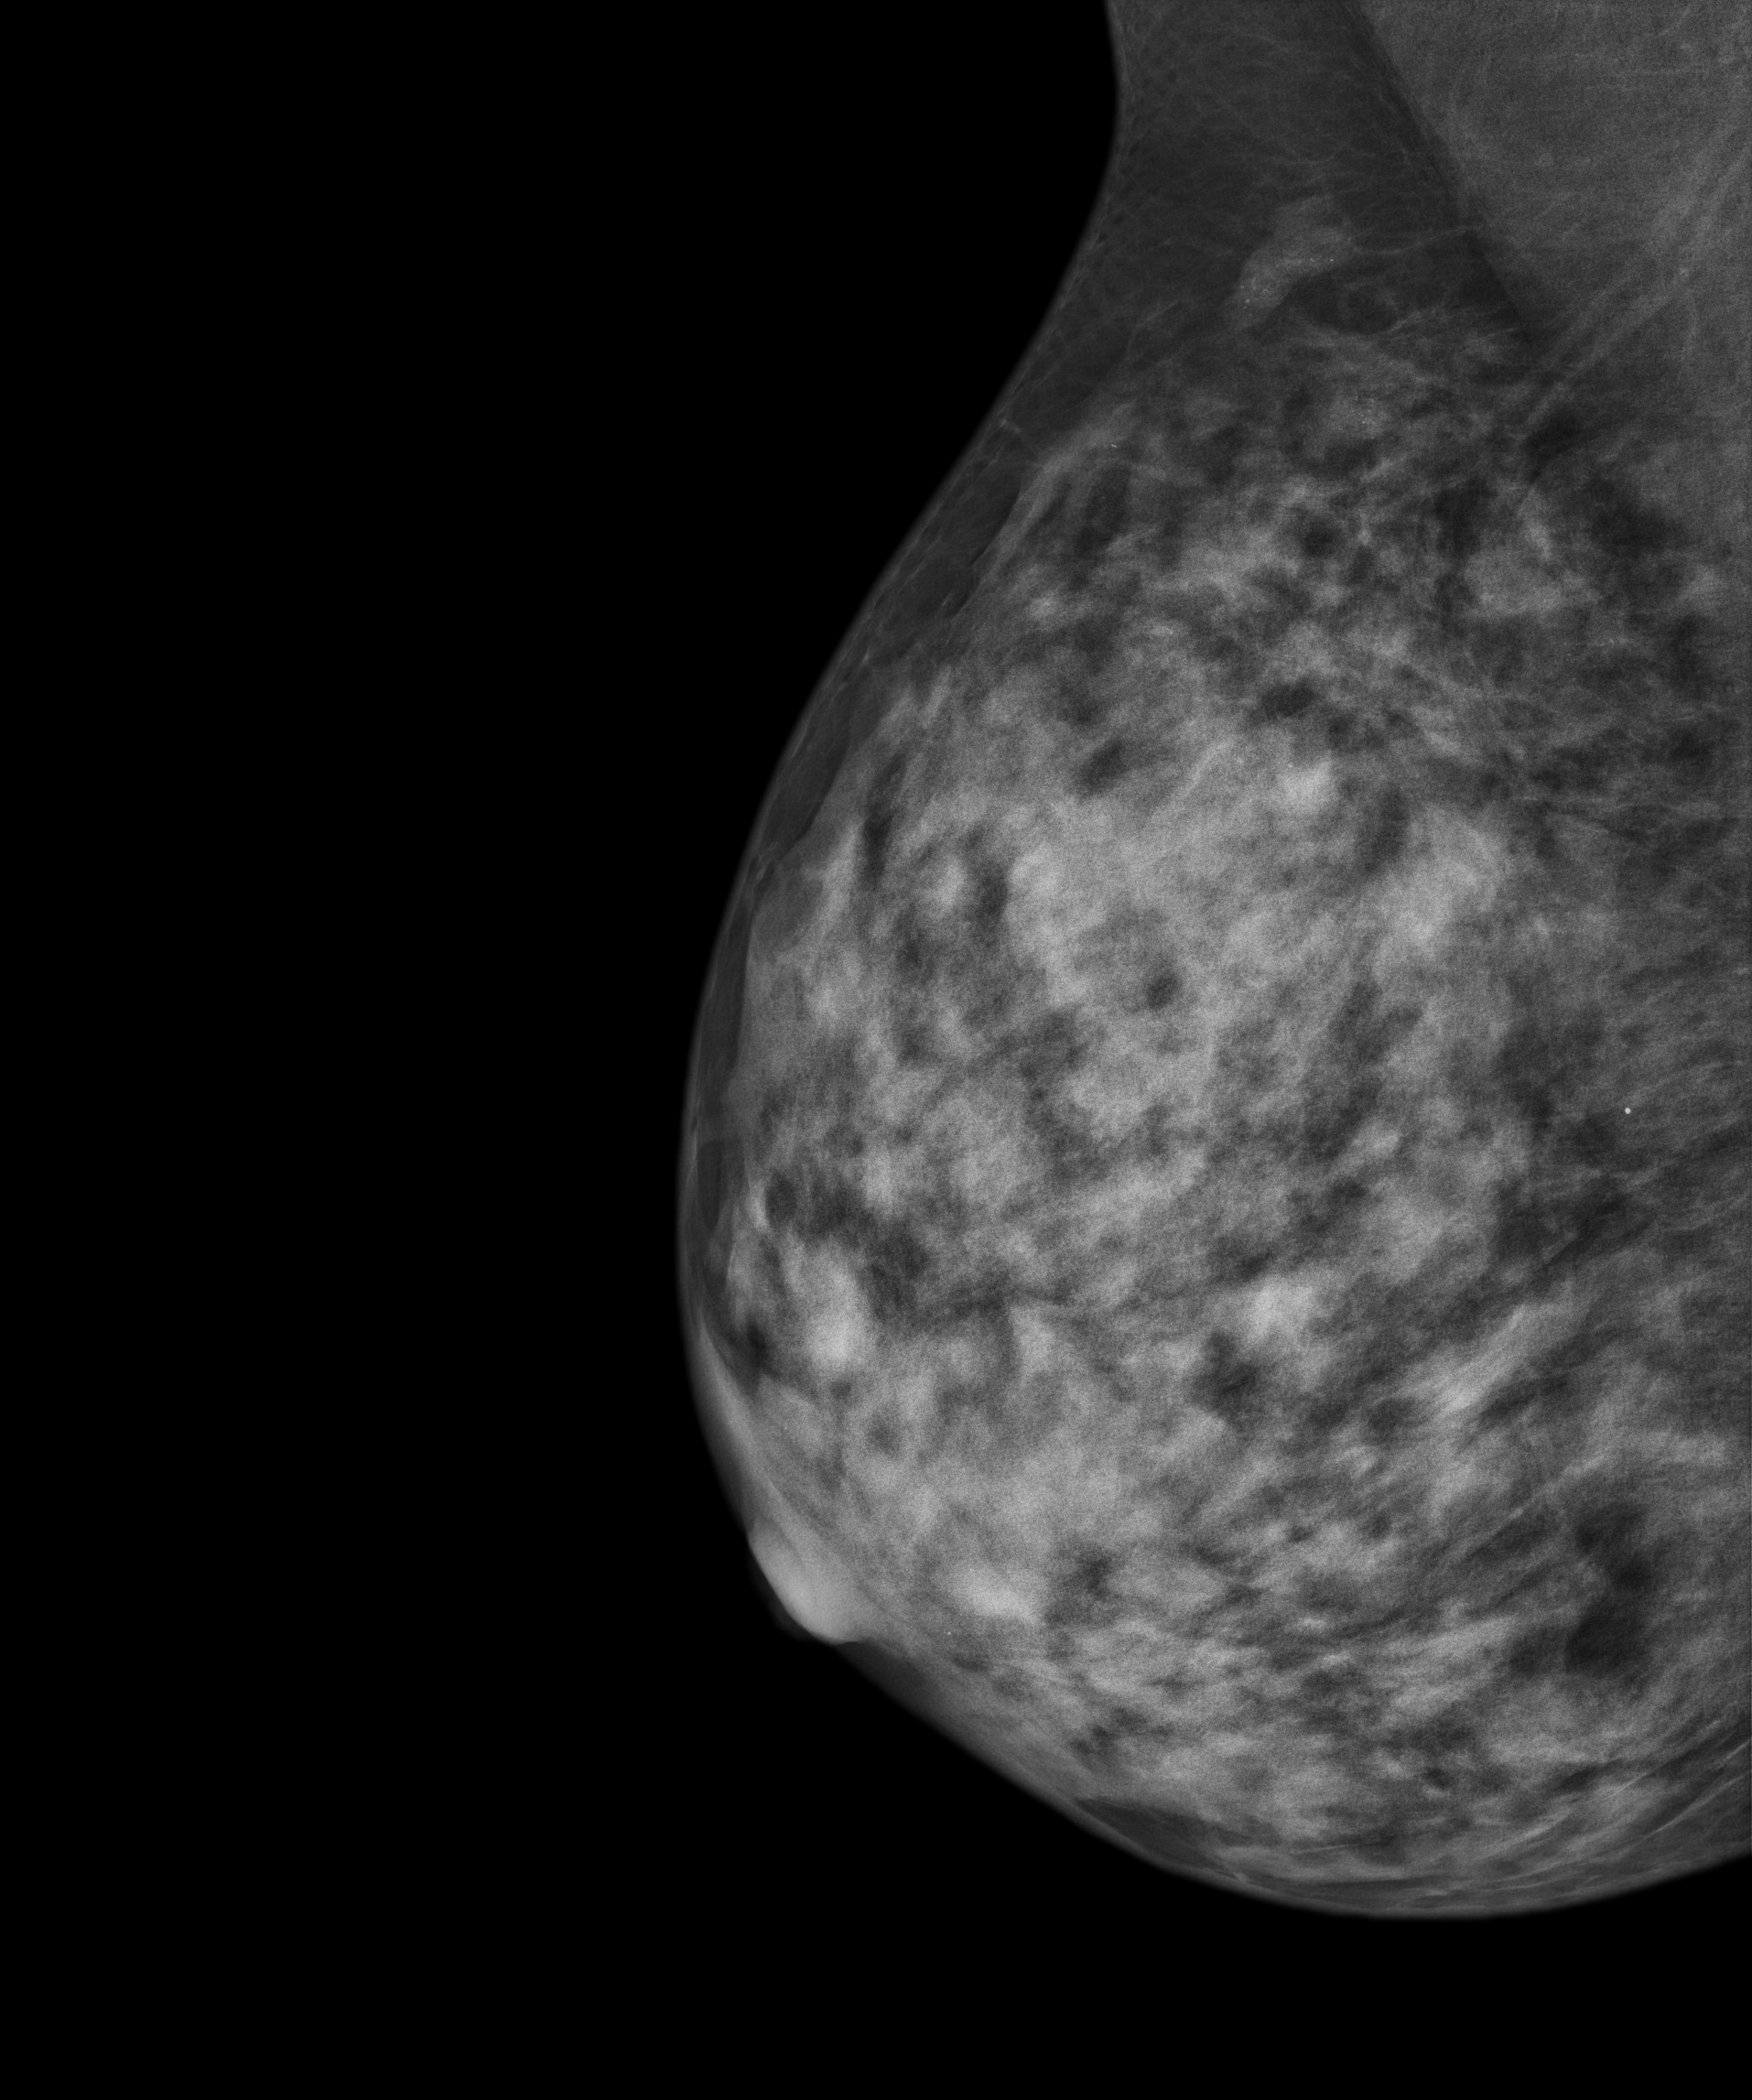
Mammogram — right medio-lateral oblique. Patient age 46.
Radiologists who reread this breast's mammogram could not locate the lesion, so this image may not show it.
This breast has calcifications, biopsy-confirmed malignant. Molecular subtype: luminal B.